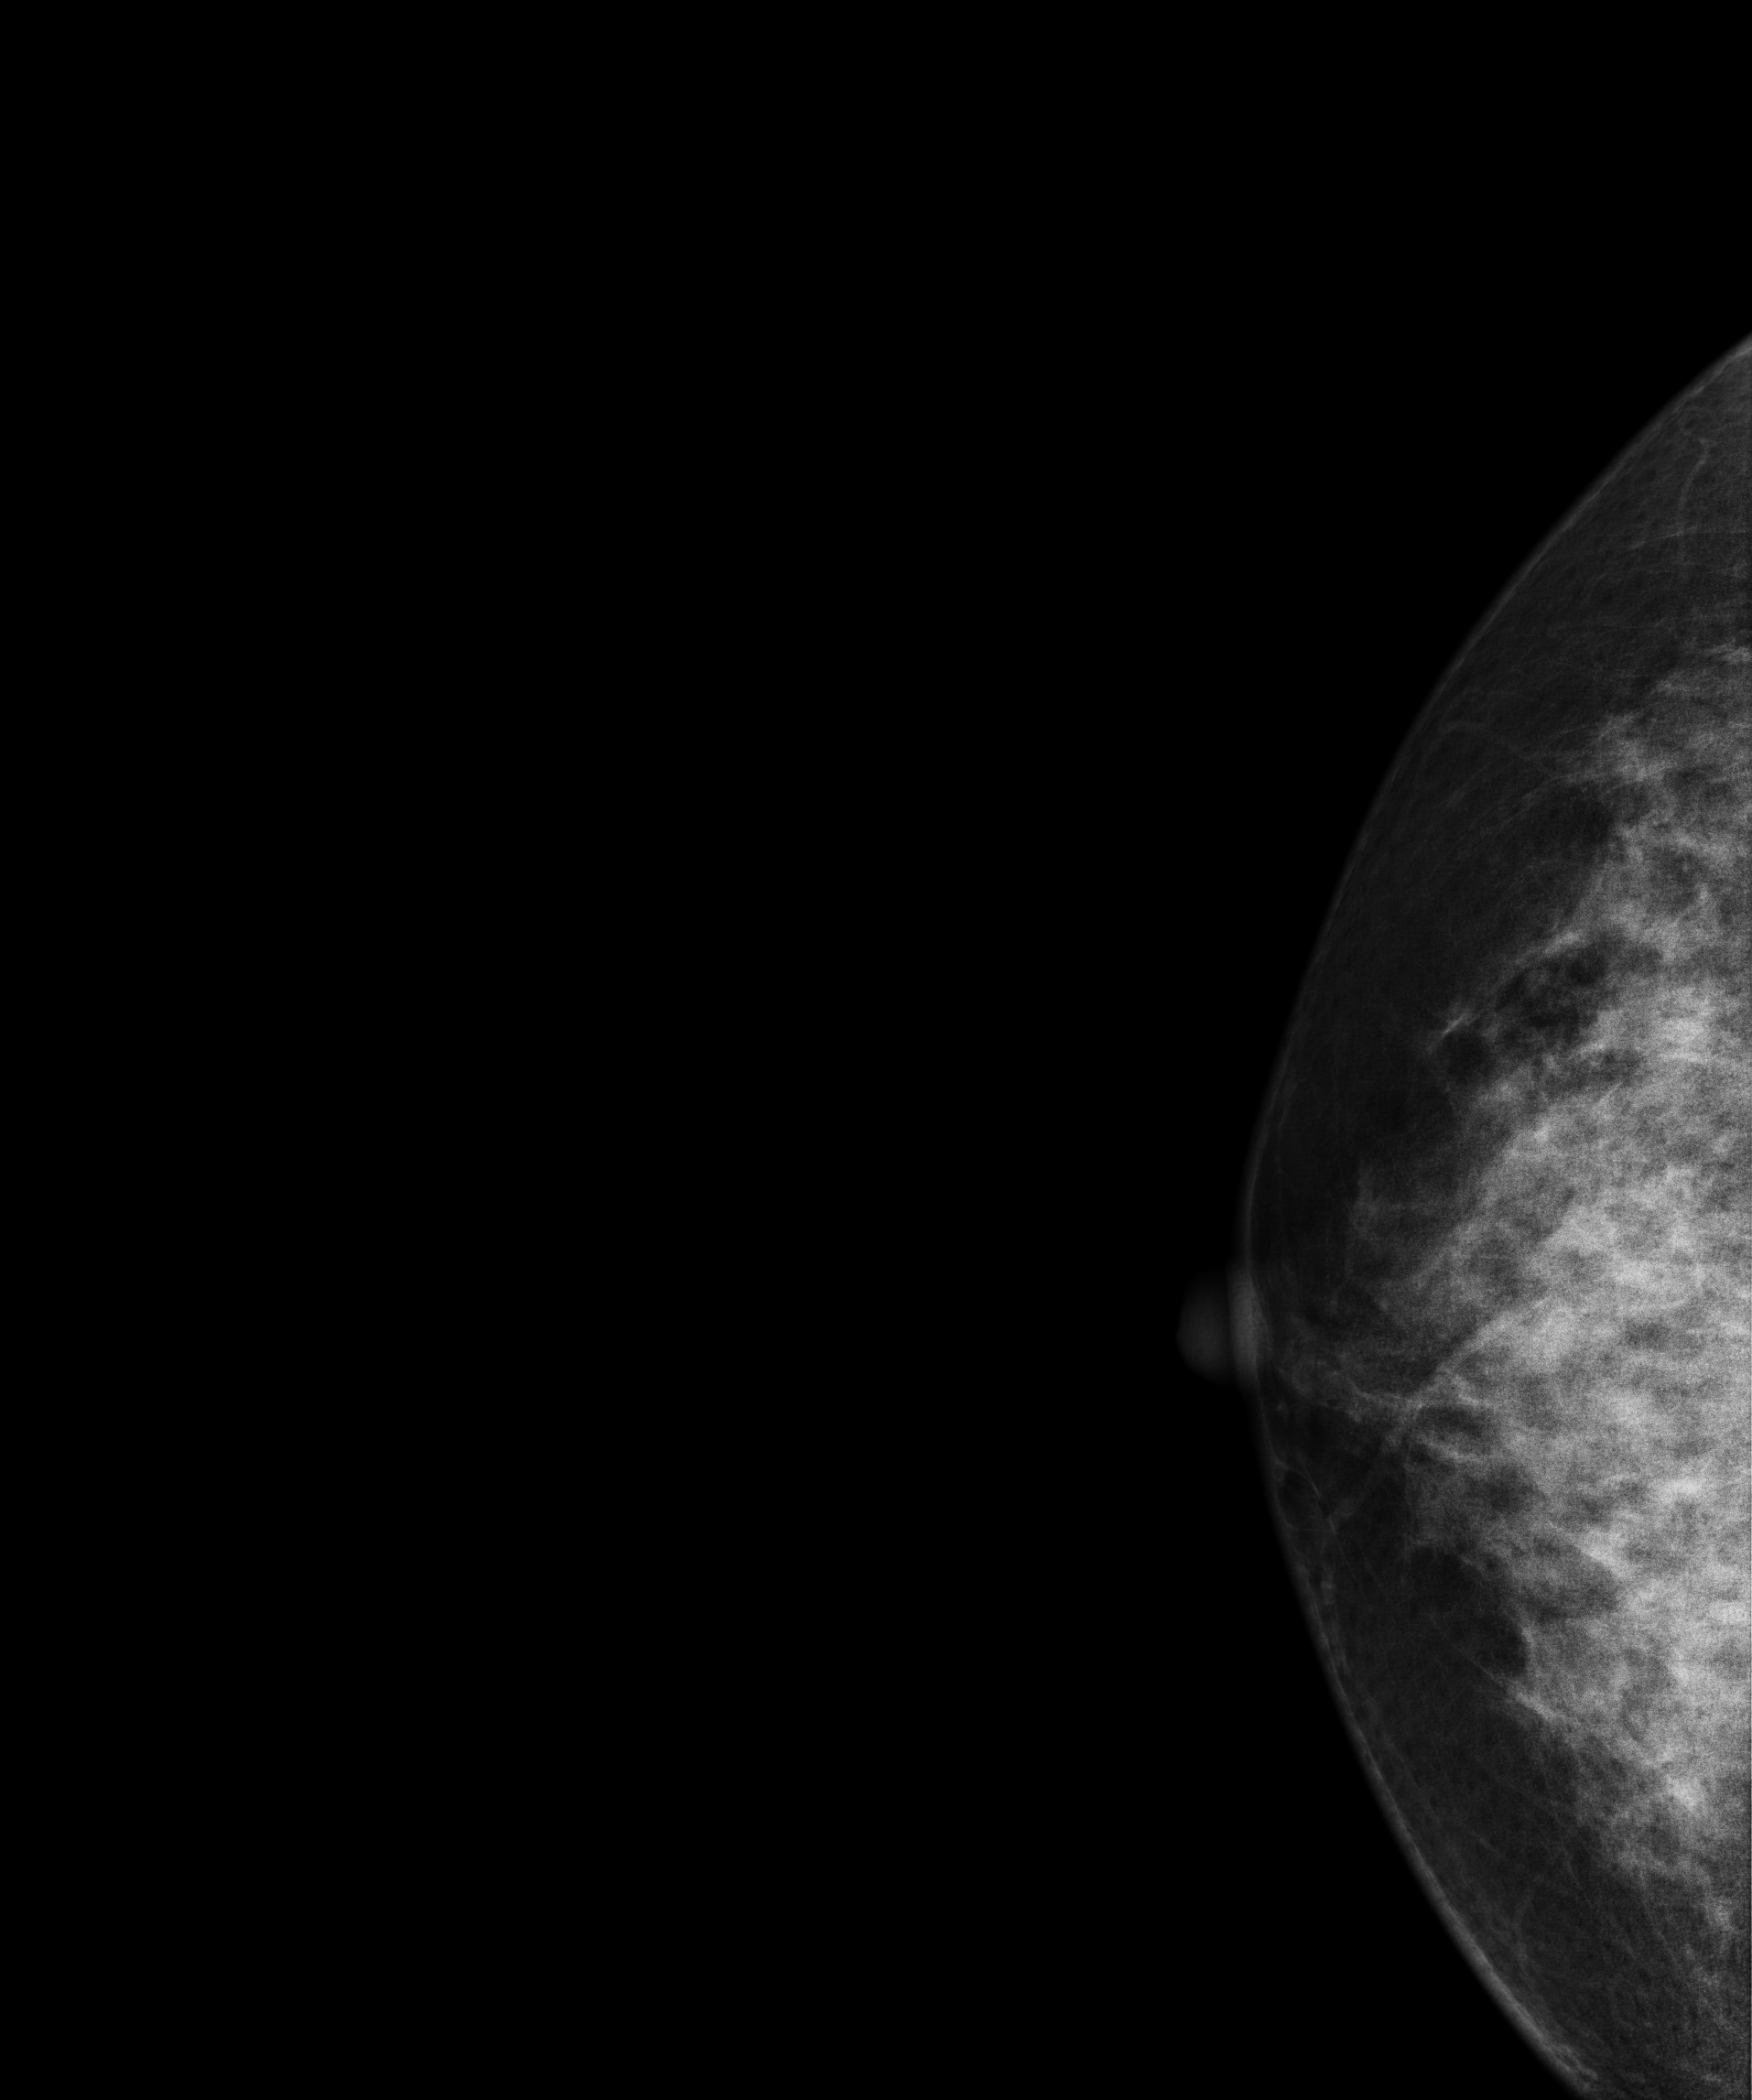
Mammogram, right breast, cranio-caudal view. 45 y/o patient.
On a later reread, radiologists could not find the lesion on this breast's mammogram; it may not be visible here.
This breast has a mass, histologically confirmed malignant.